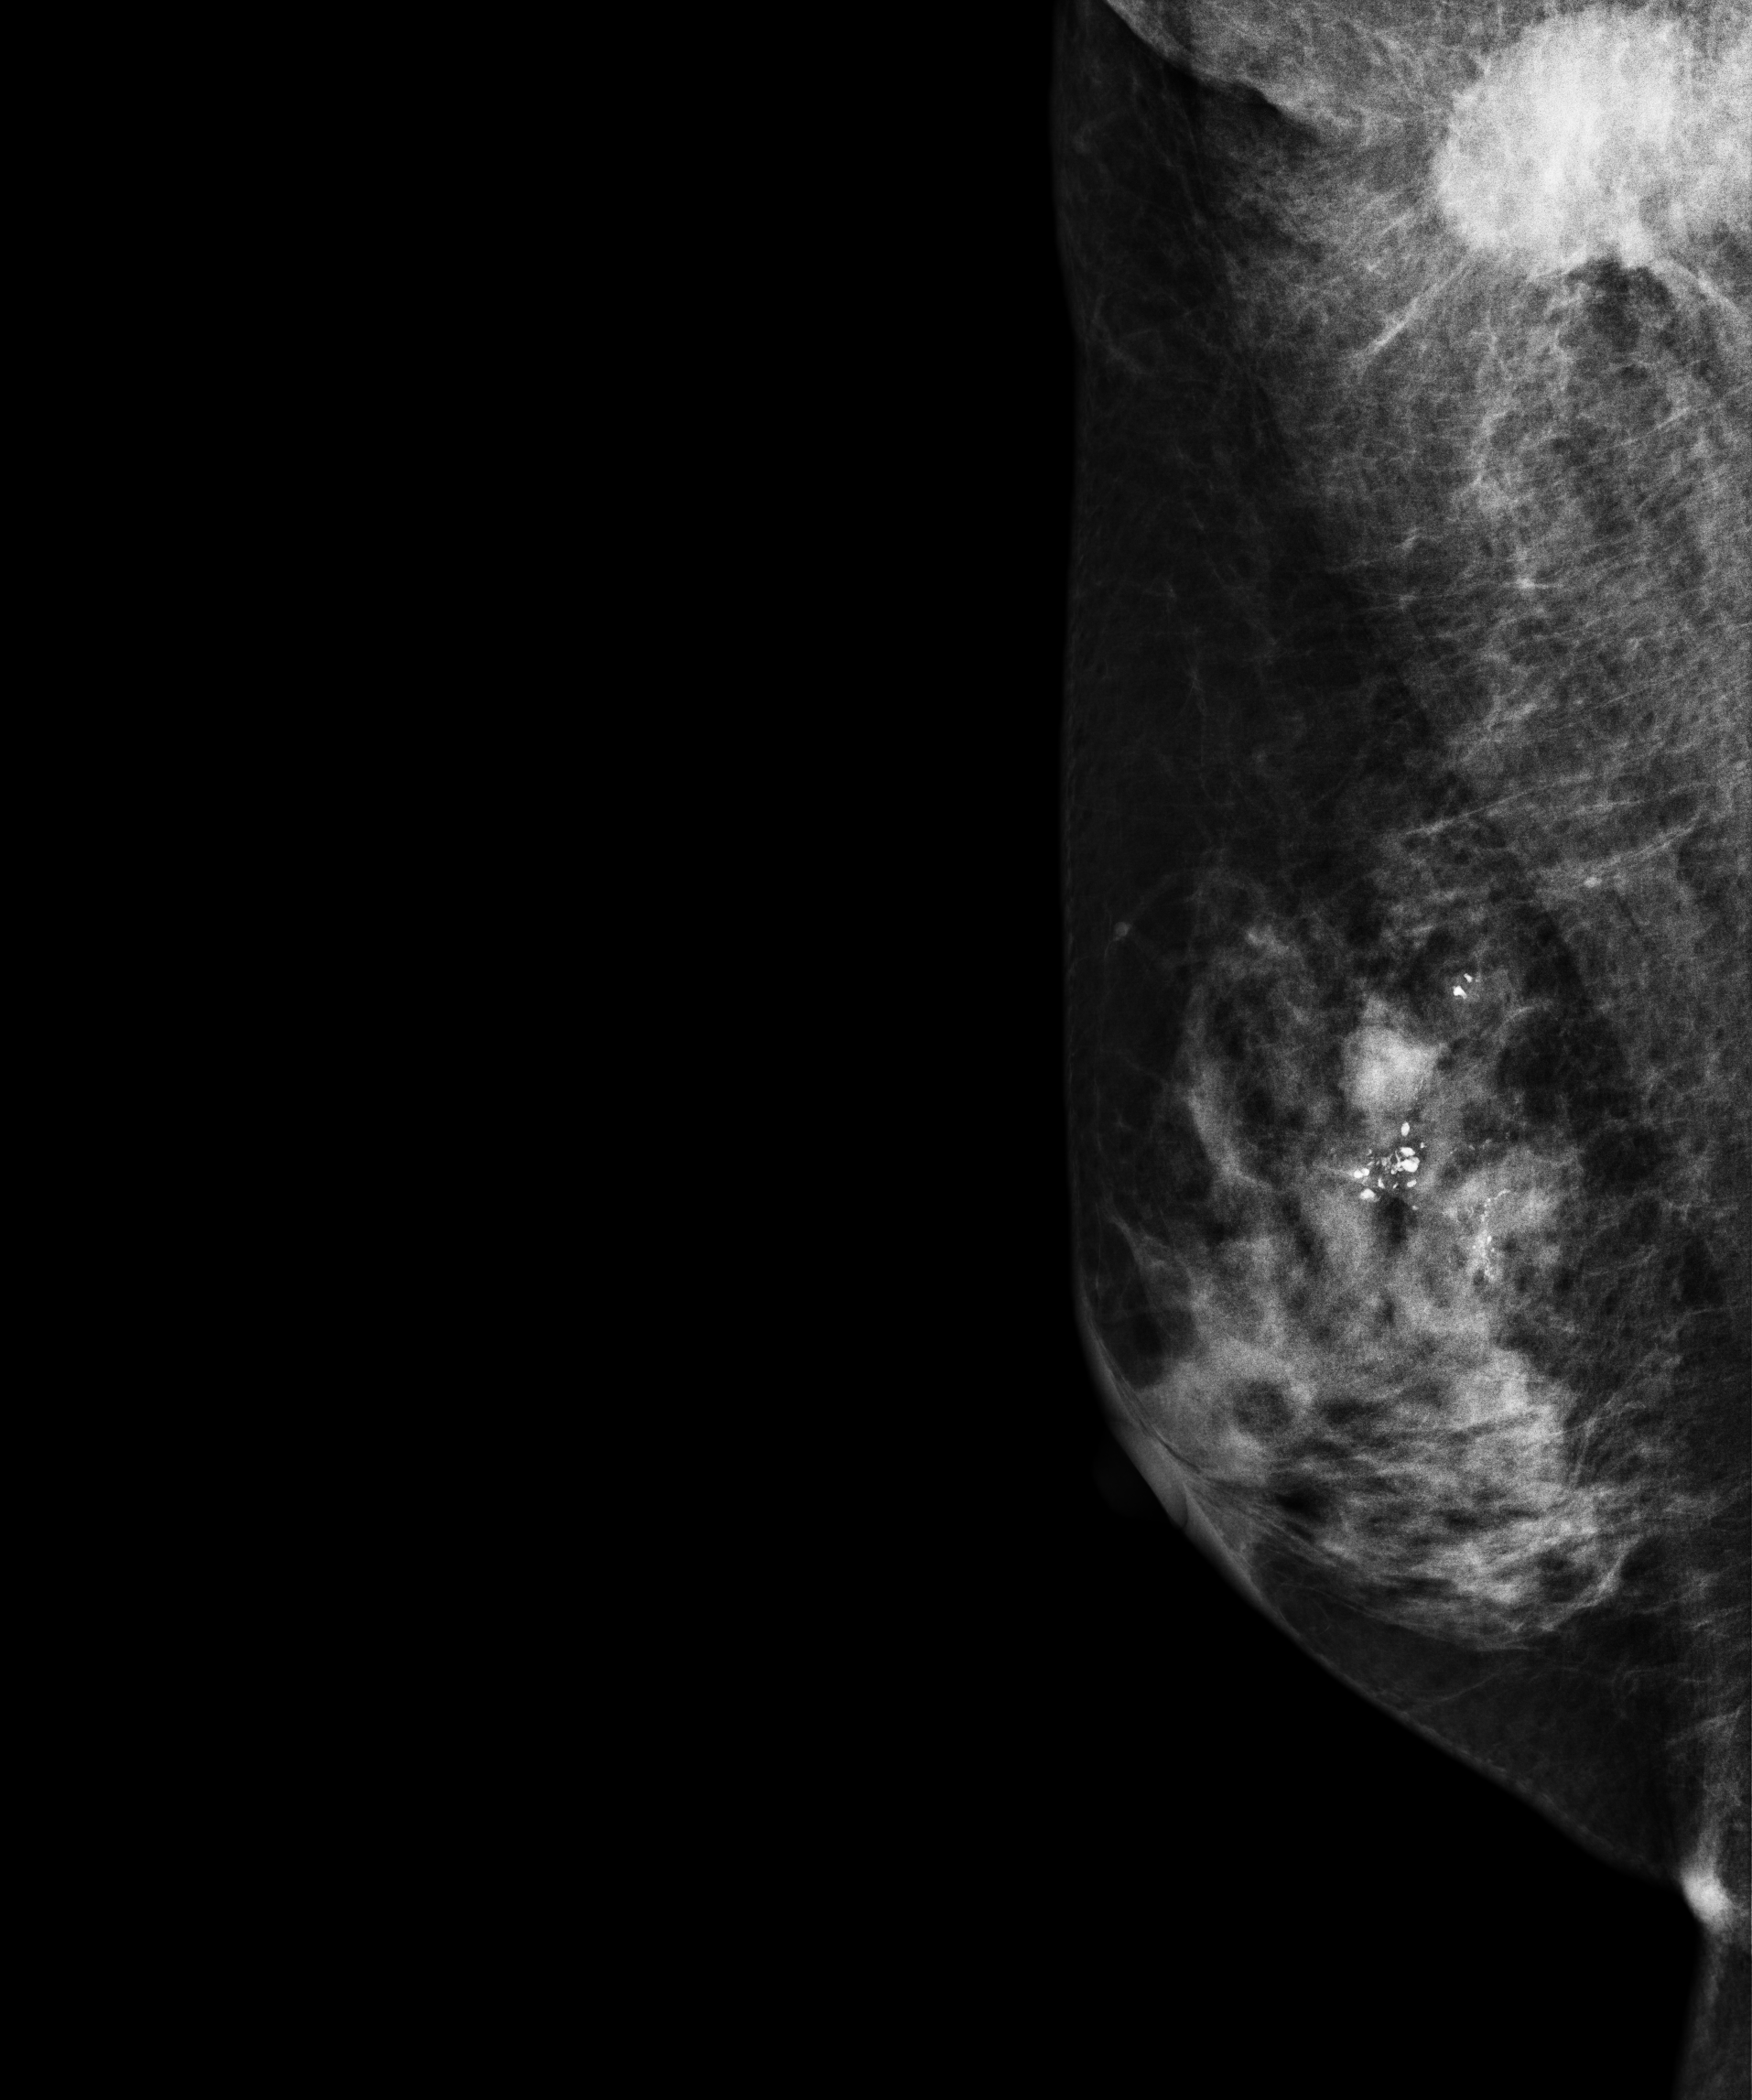
MLO mammogram of the right breast. Patient age 59.
This breast has a mass and calcifications, biopsy-proven malignant. Molecular subtype: luminal B.